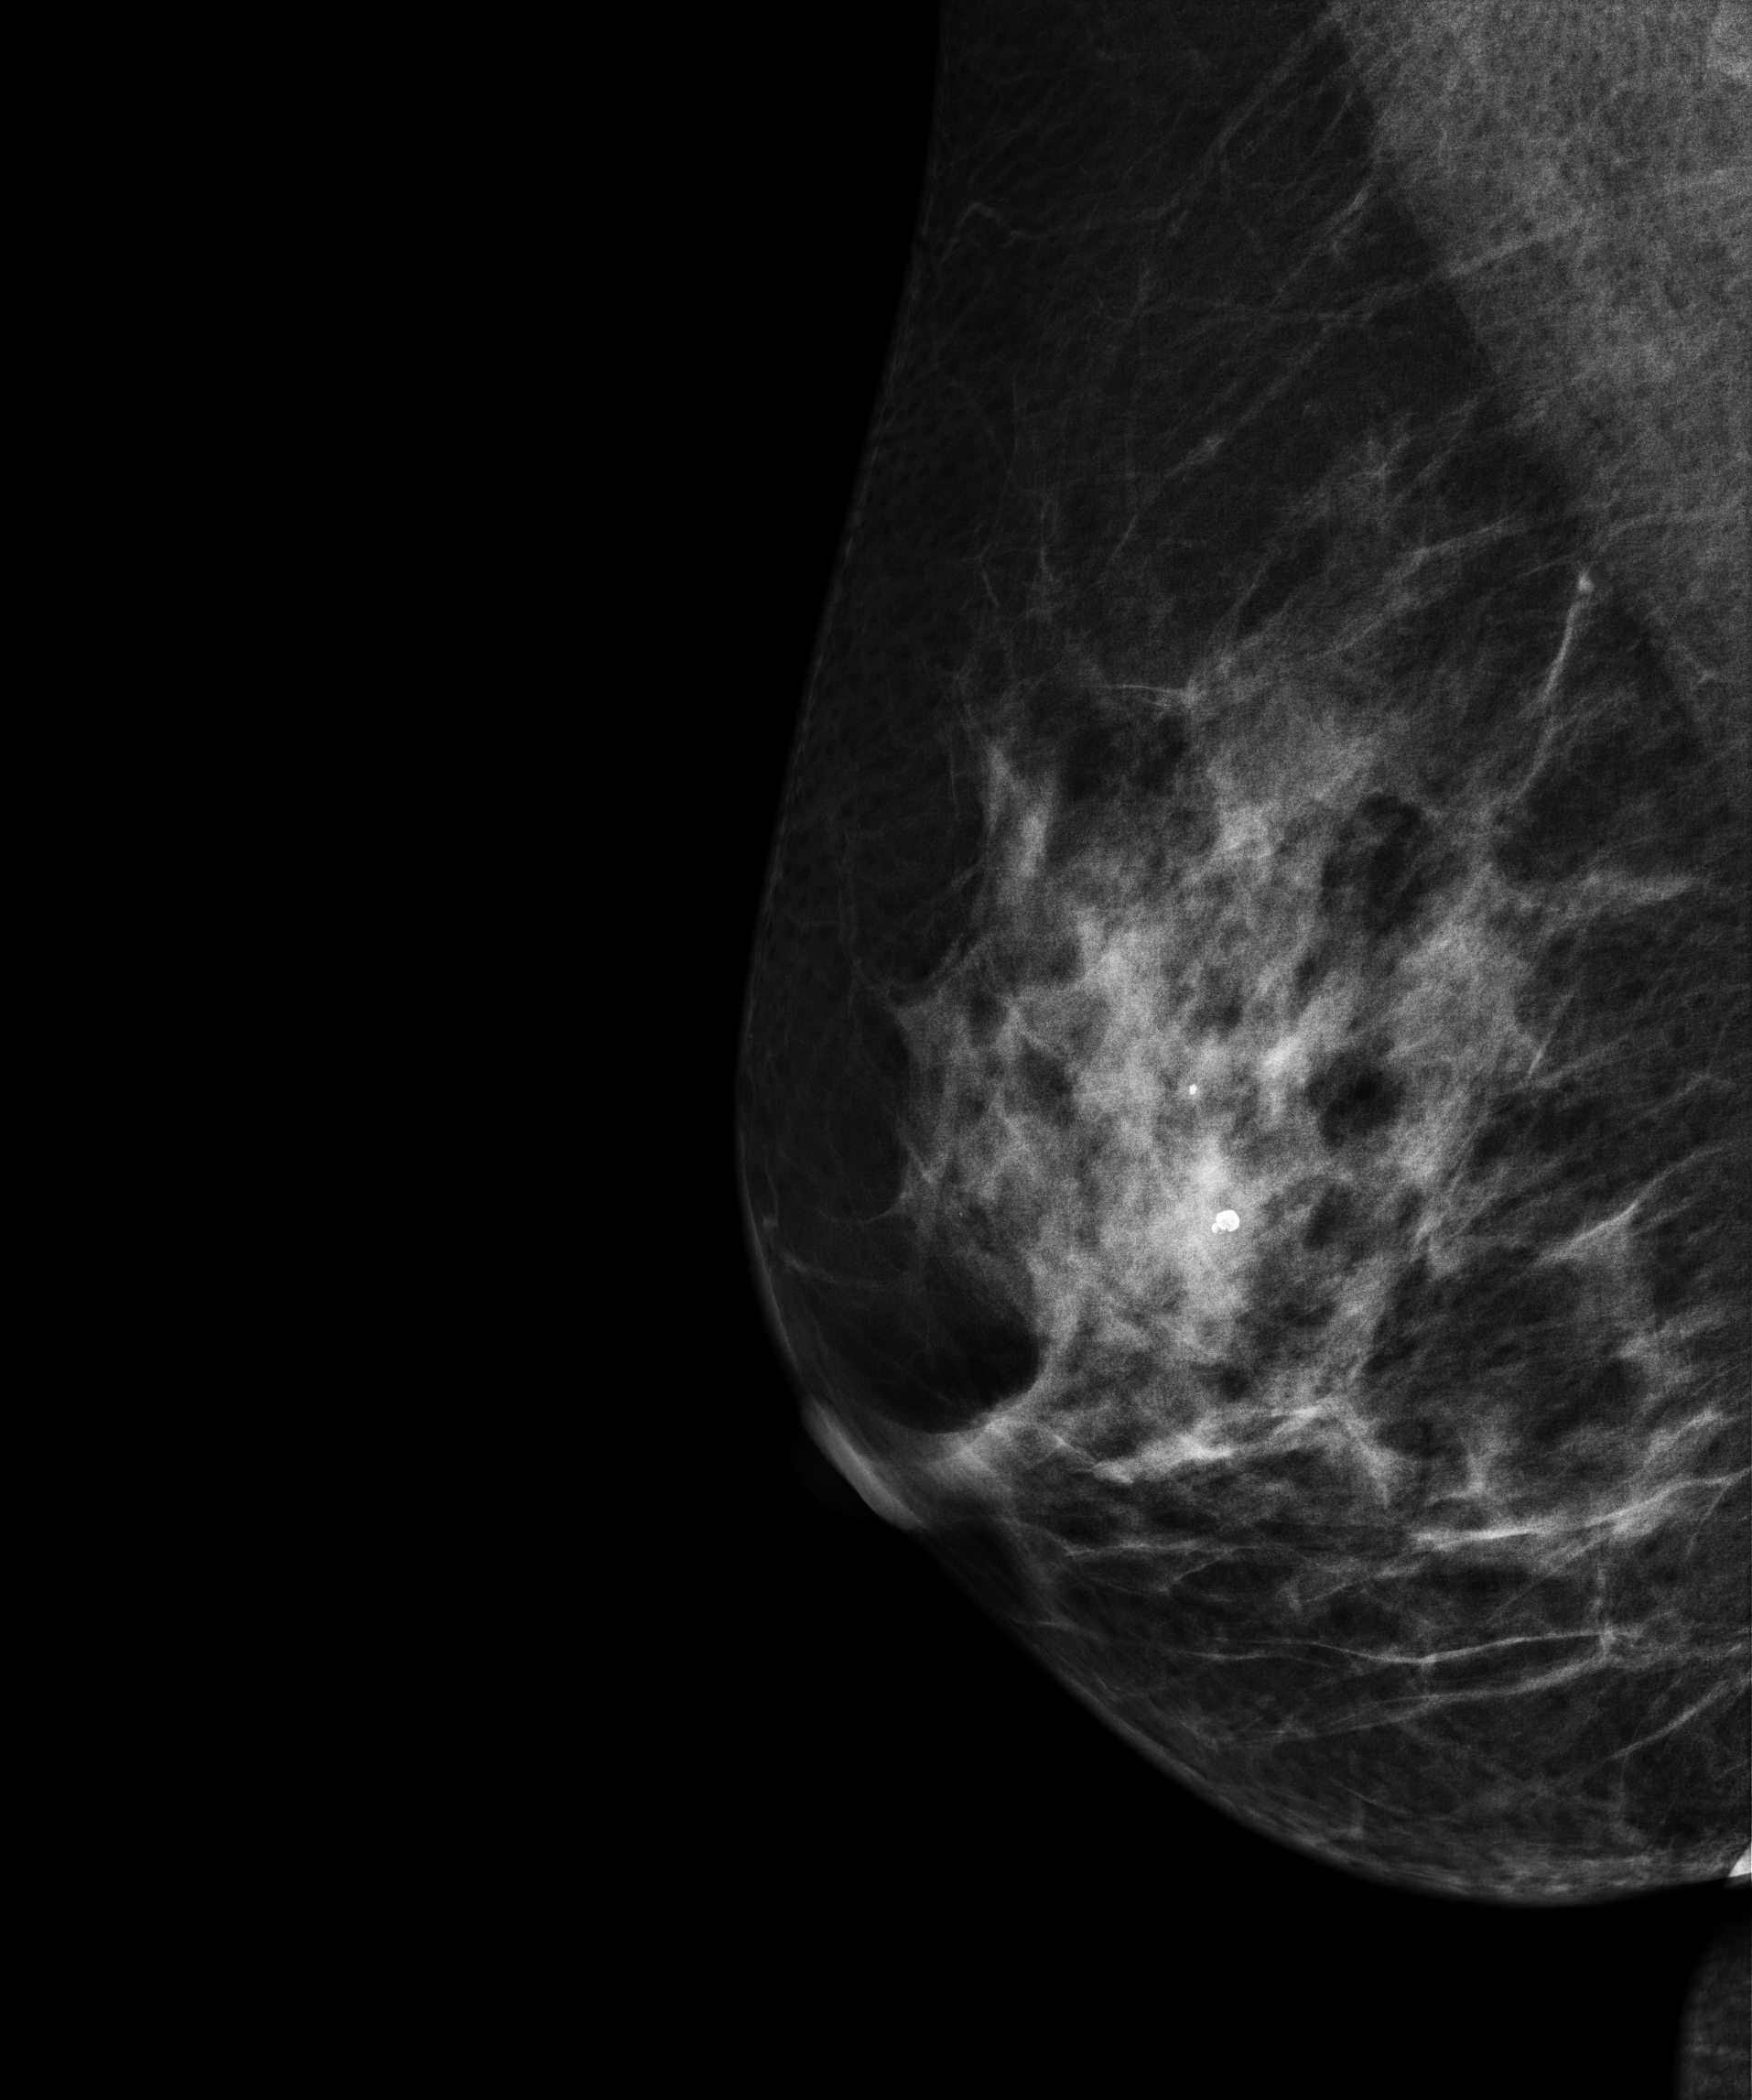
MLO mammogram of the right breast. 58 y/o patient.
Contralateral breast — no documented abnormality on this side.